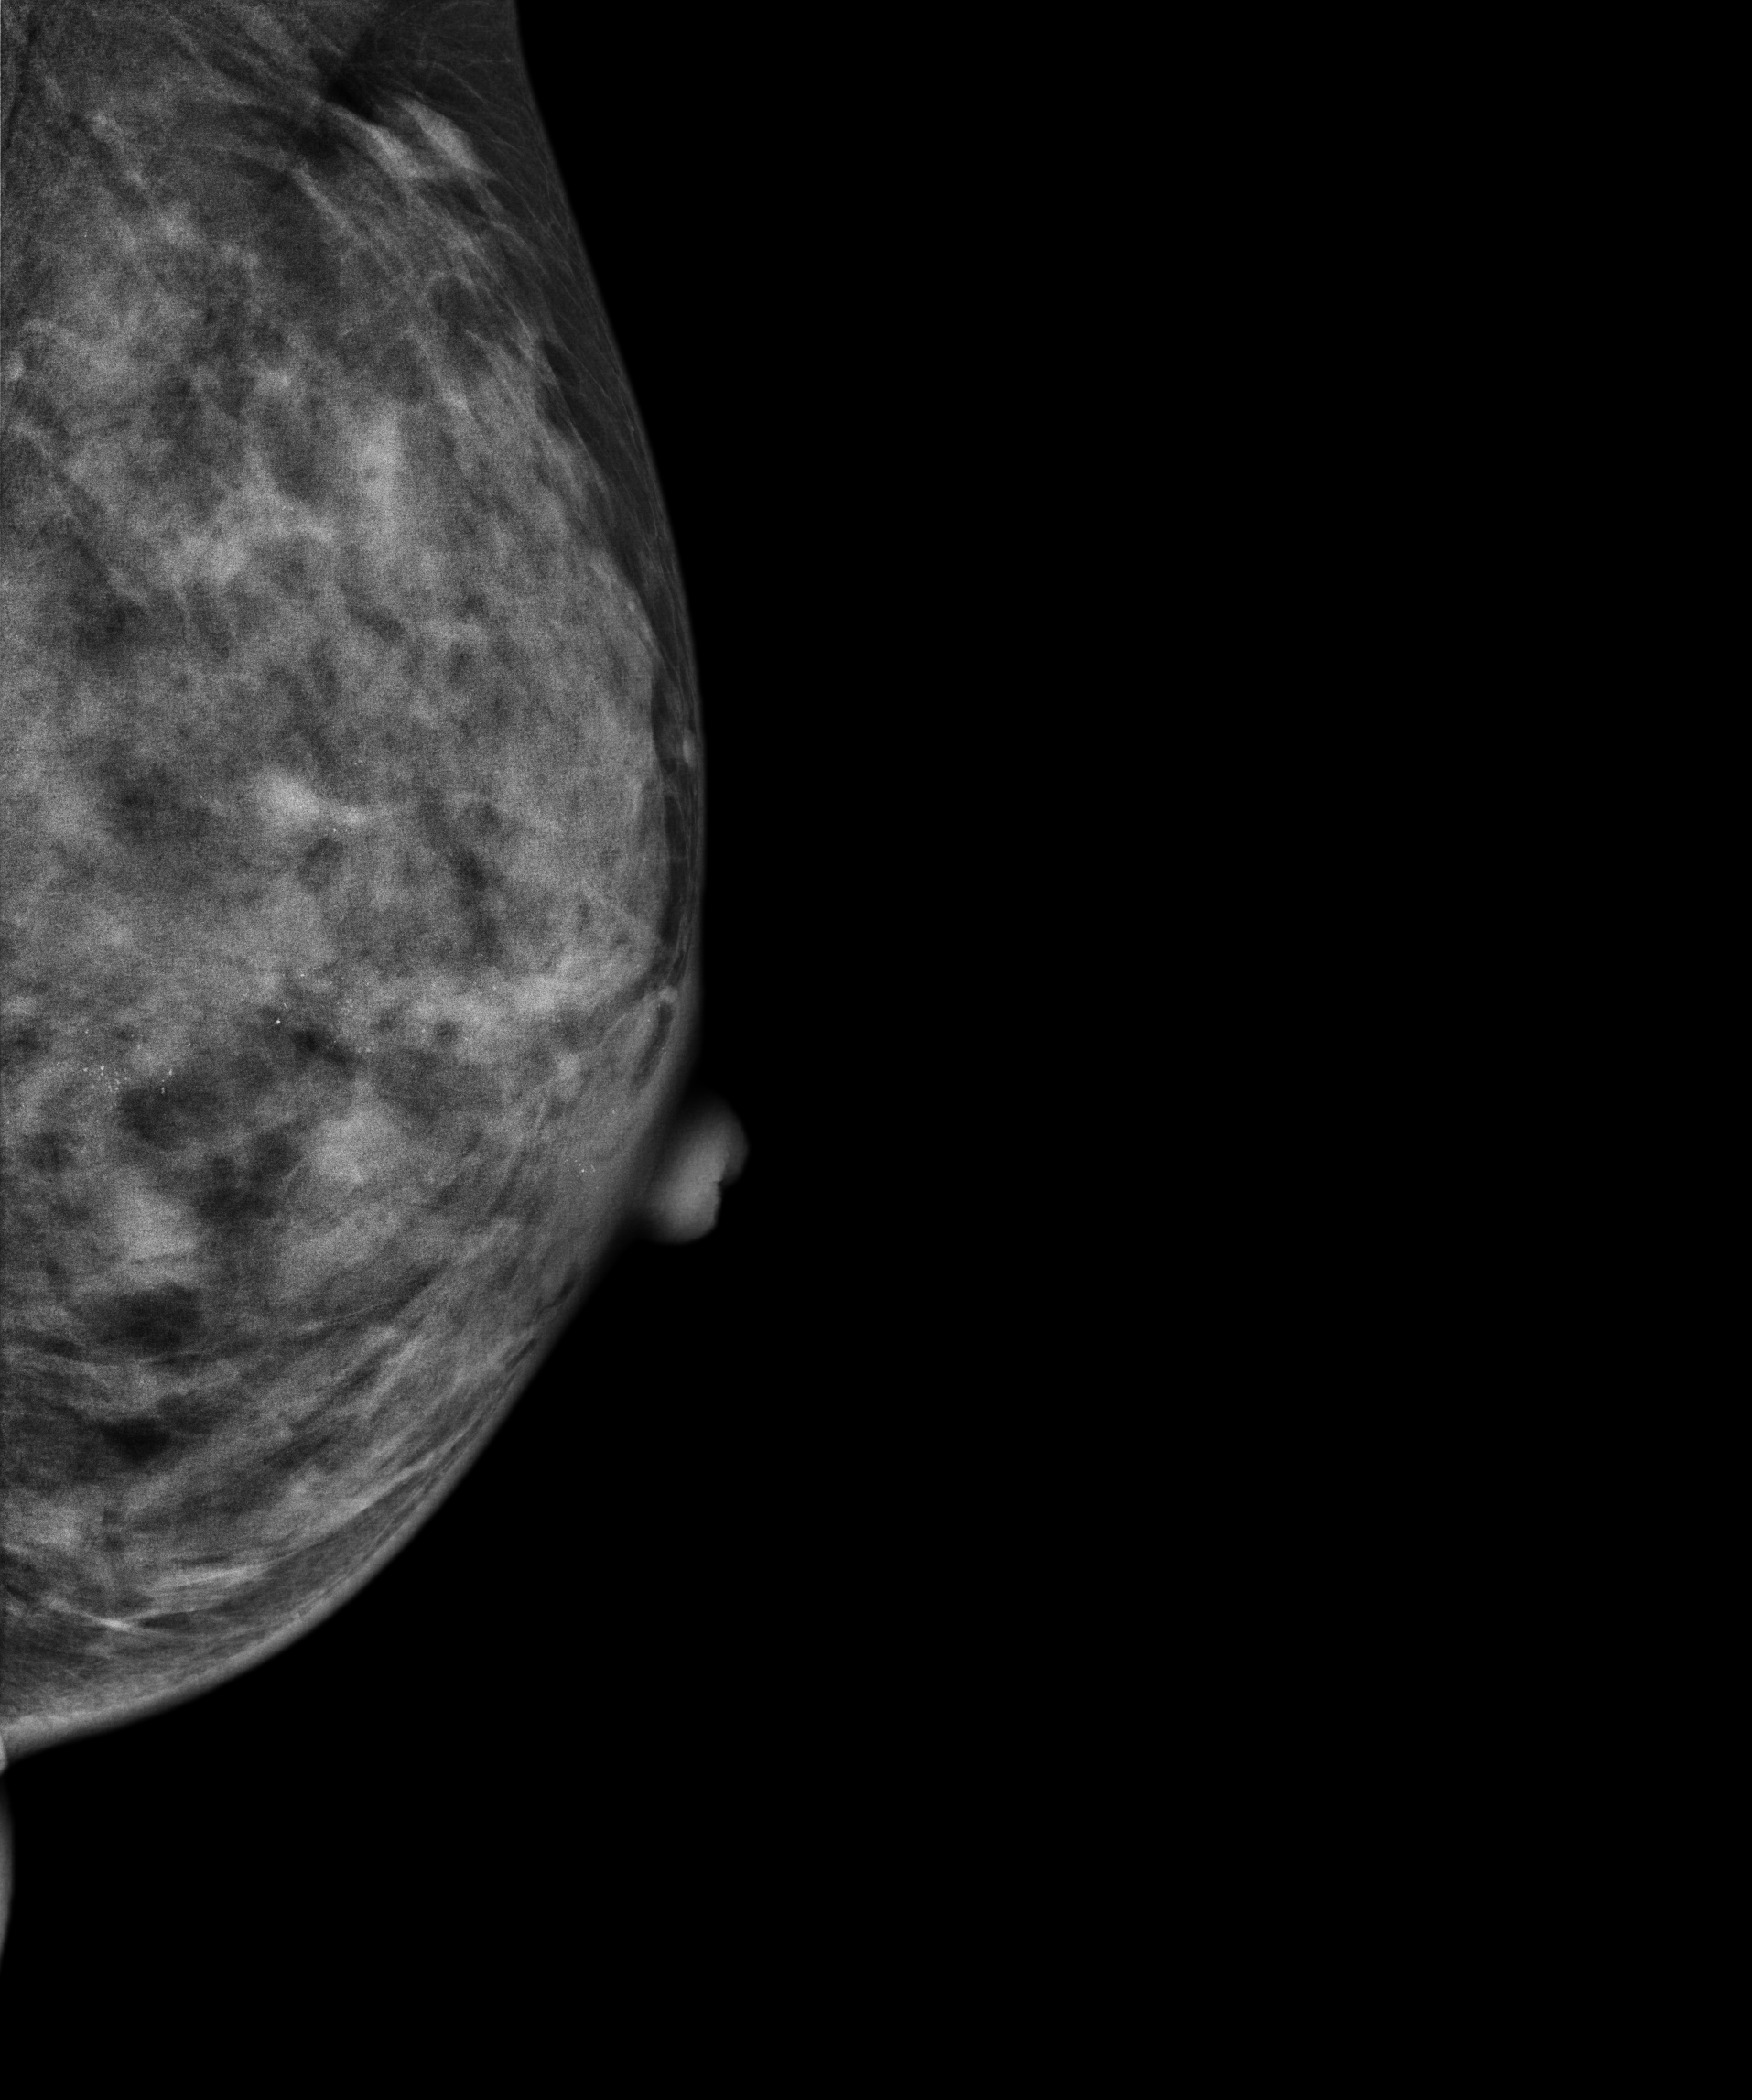
Medio-lateral oblique mammogram of the left breast. 41 y/o patient.
This breast has a mass and calcifications, pathology-confirmed malignant.